Mammogram — left MLO. 43-year-old patient.
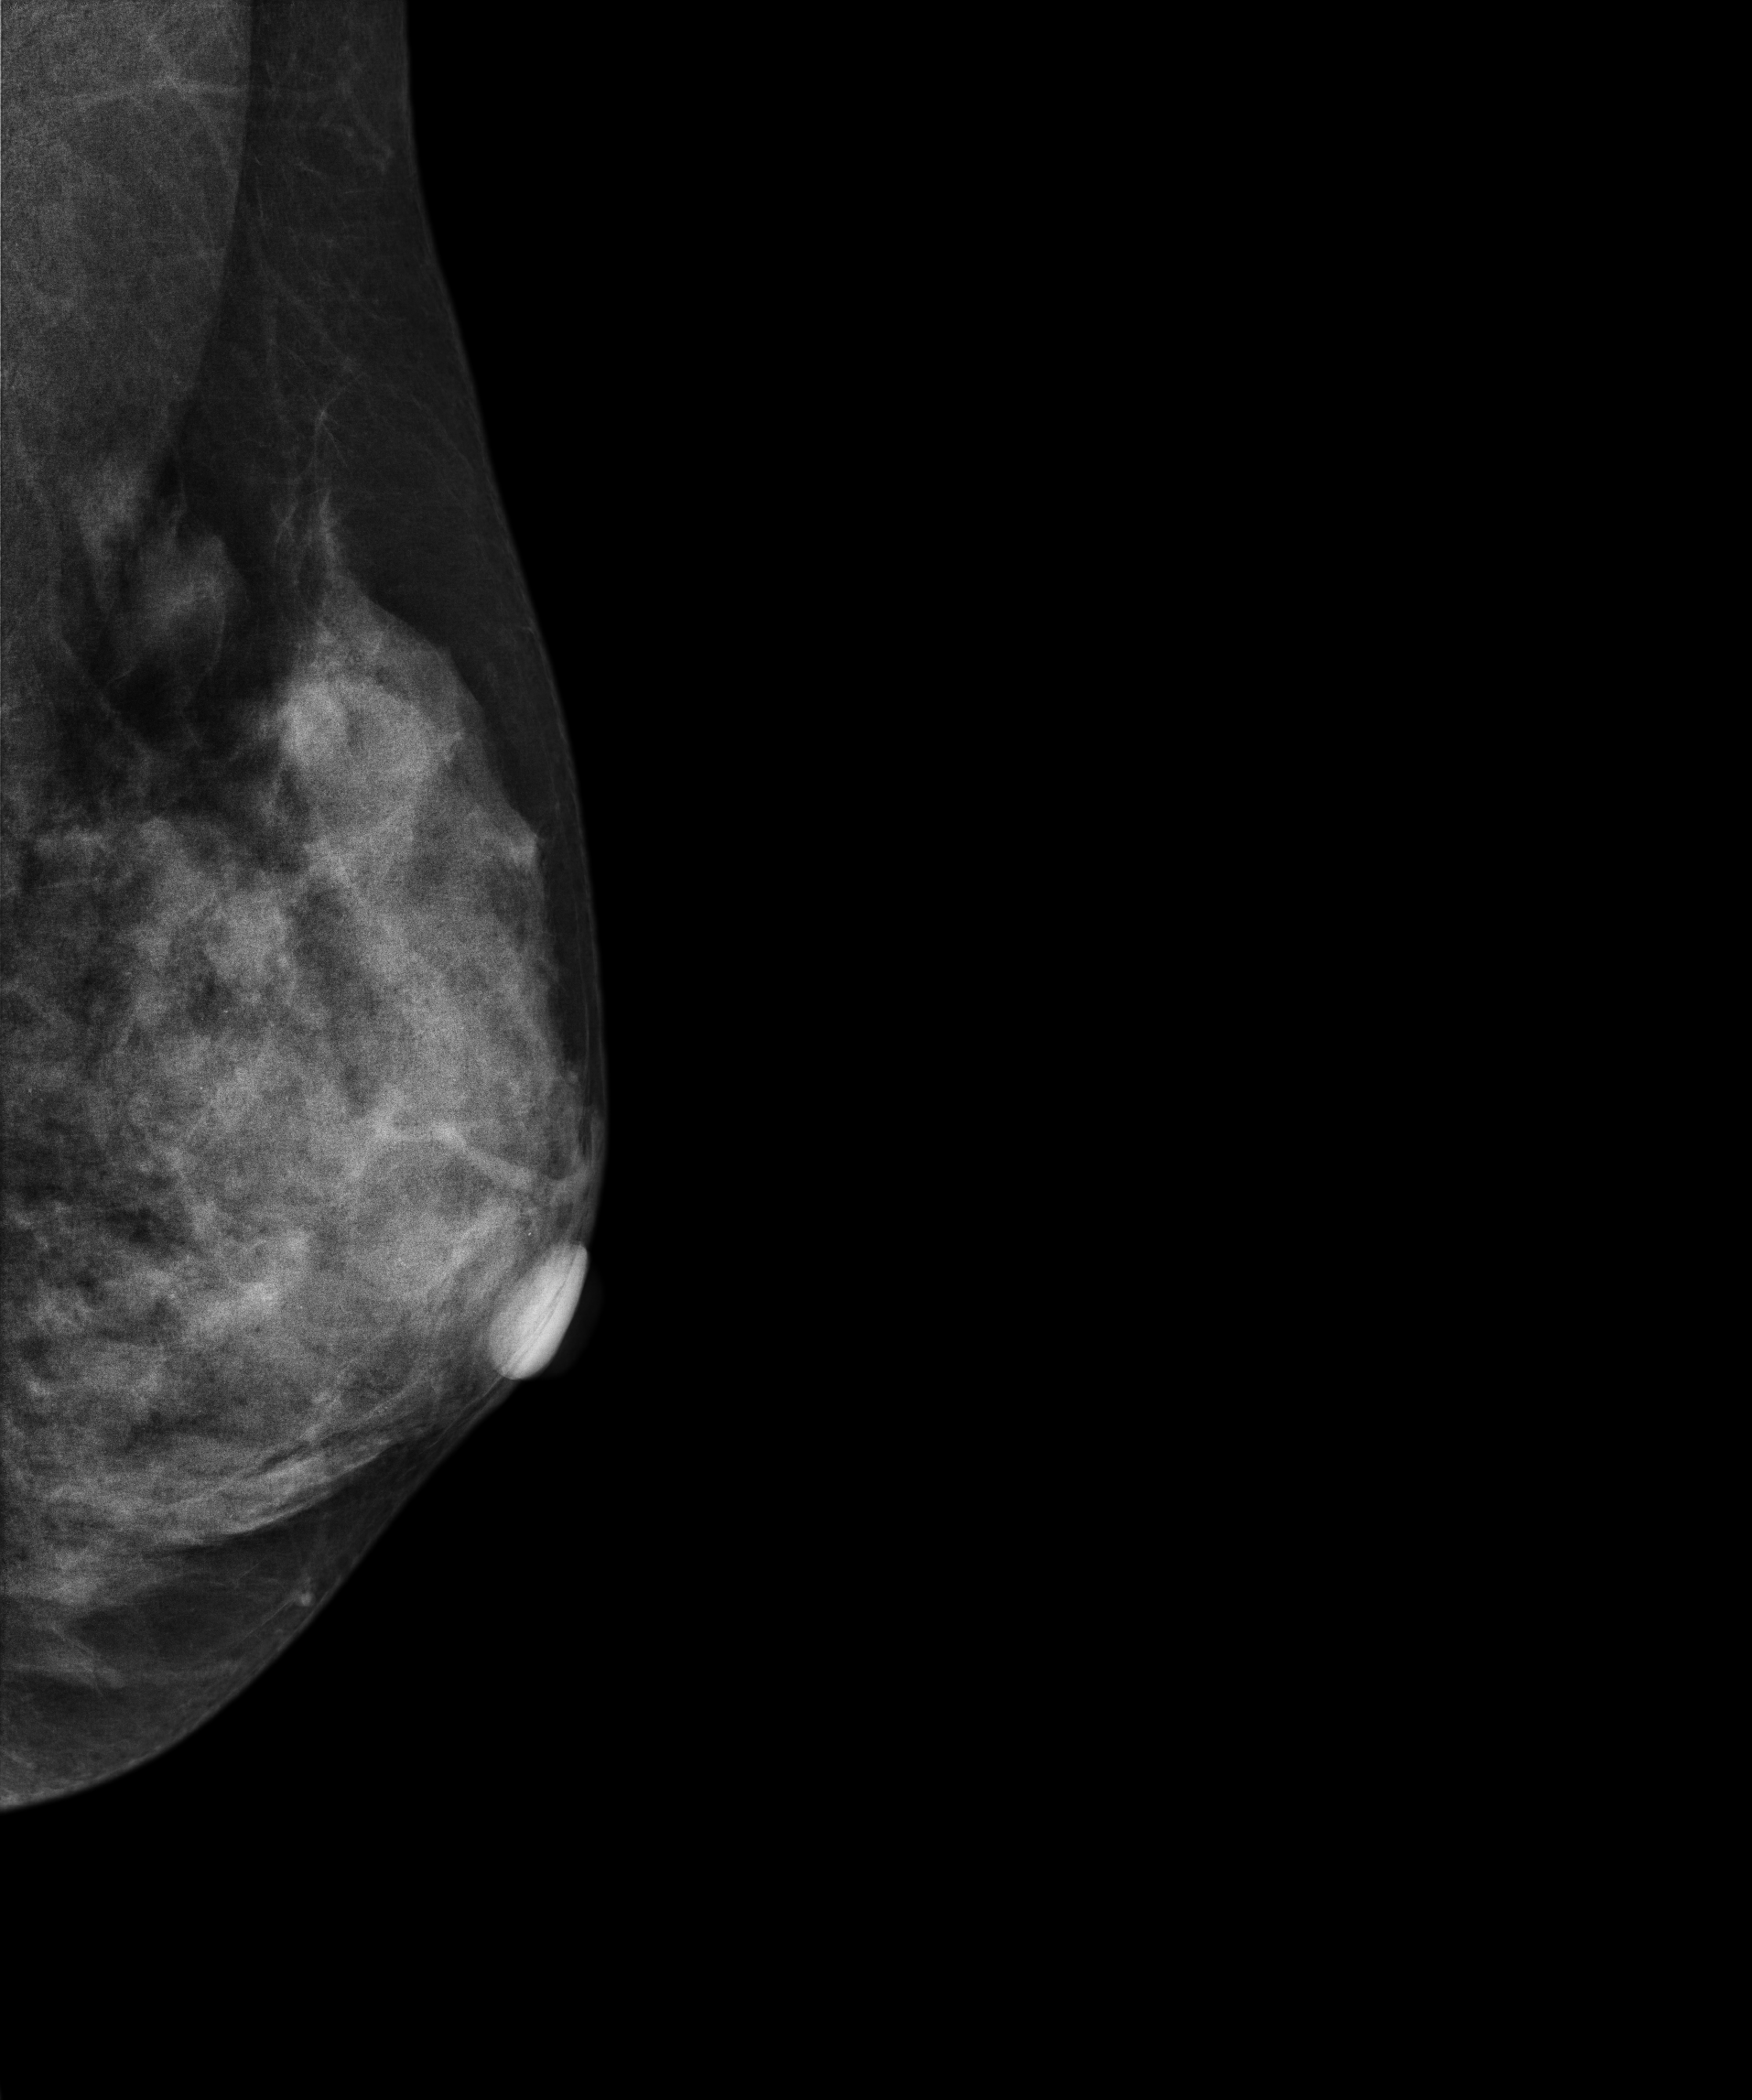
Contralateral breast — no documented abnormality on this side.